Digital mammography. Right breast, medio-lateral oblique projection. 63-year-old patient.
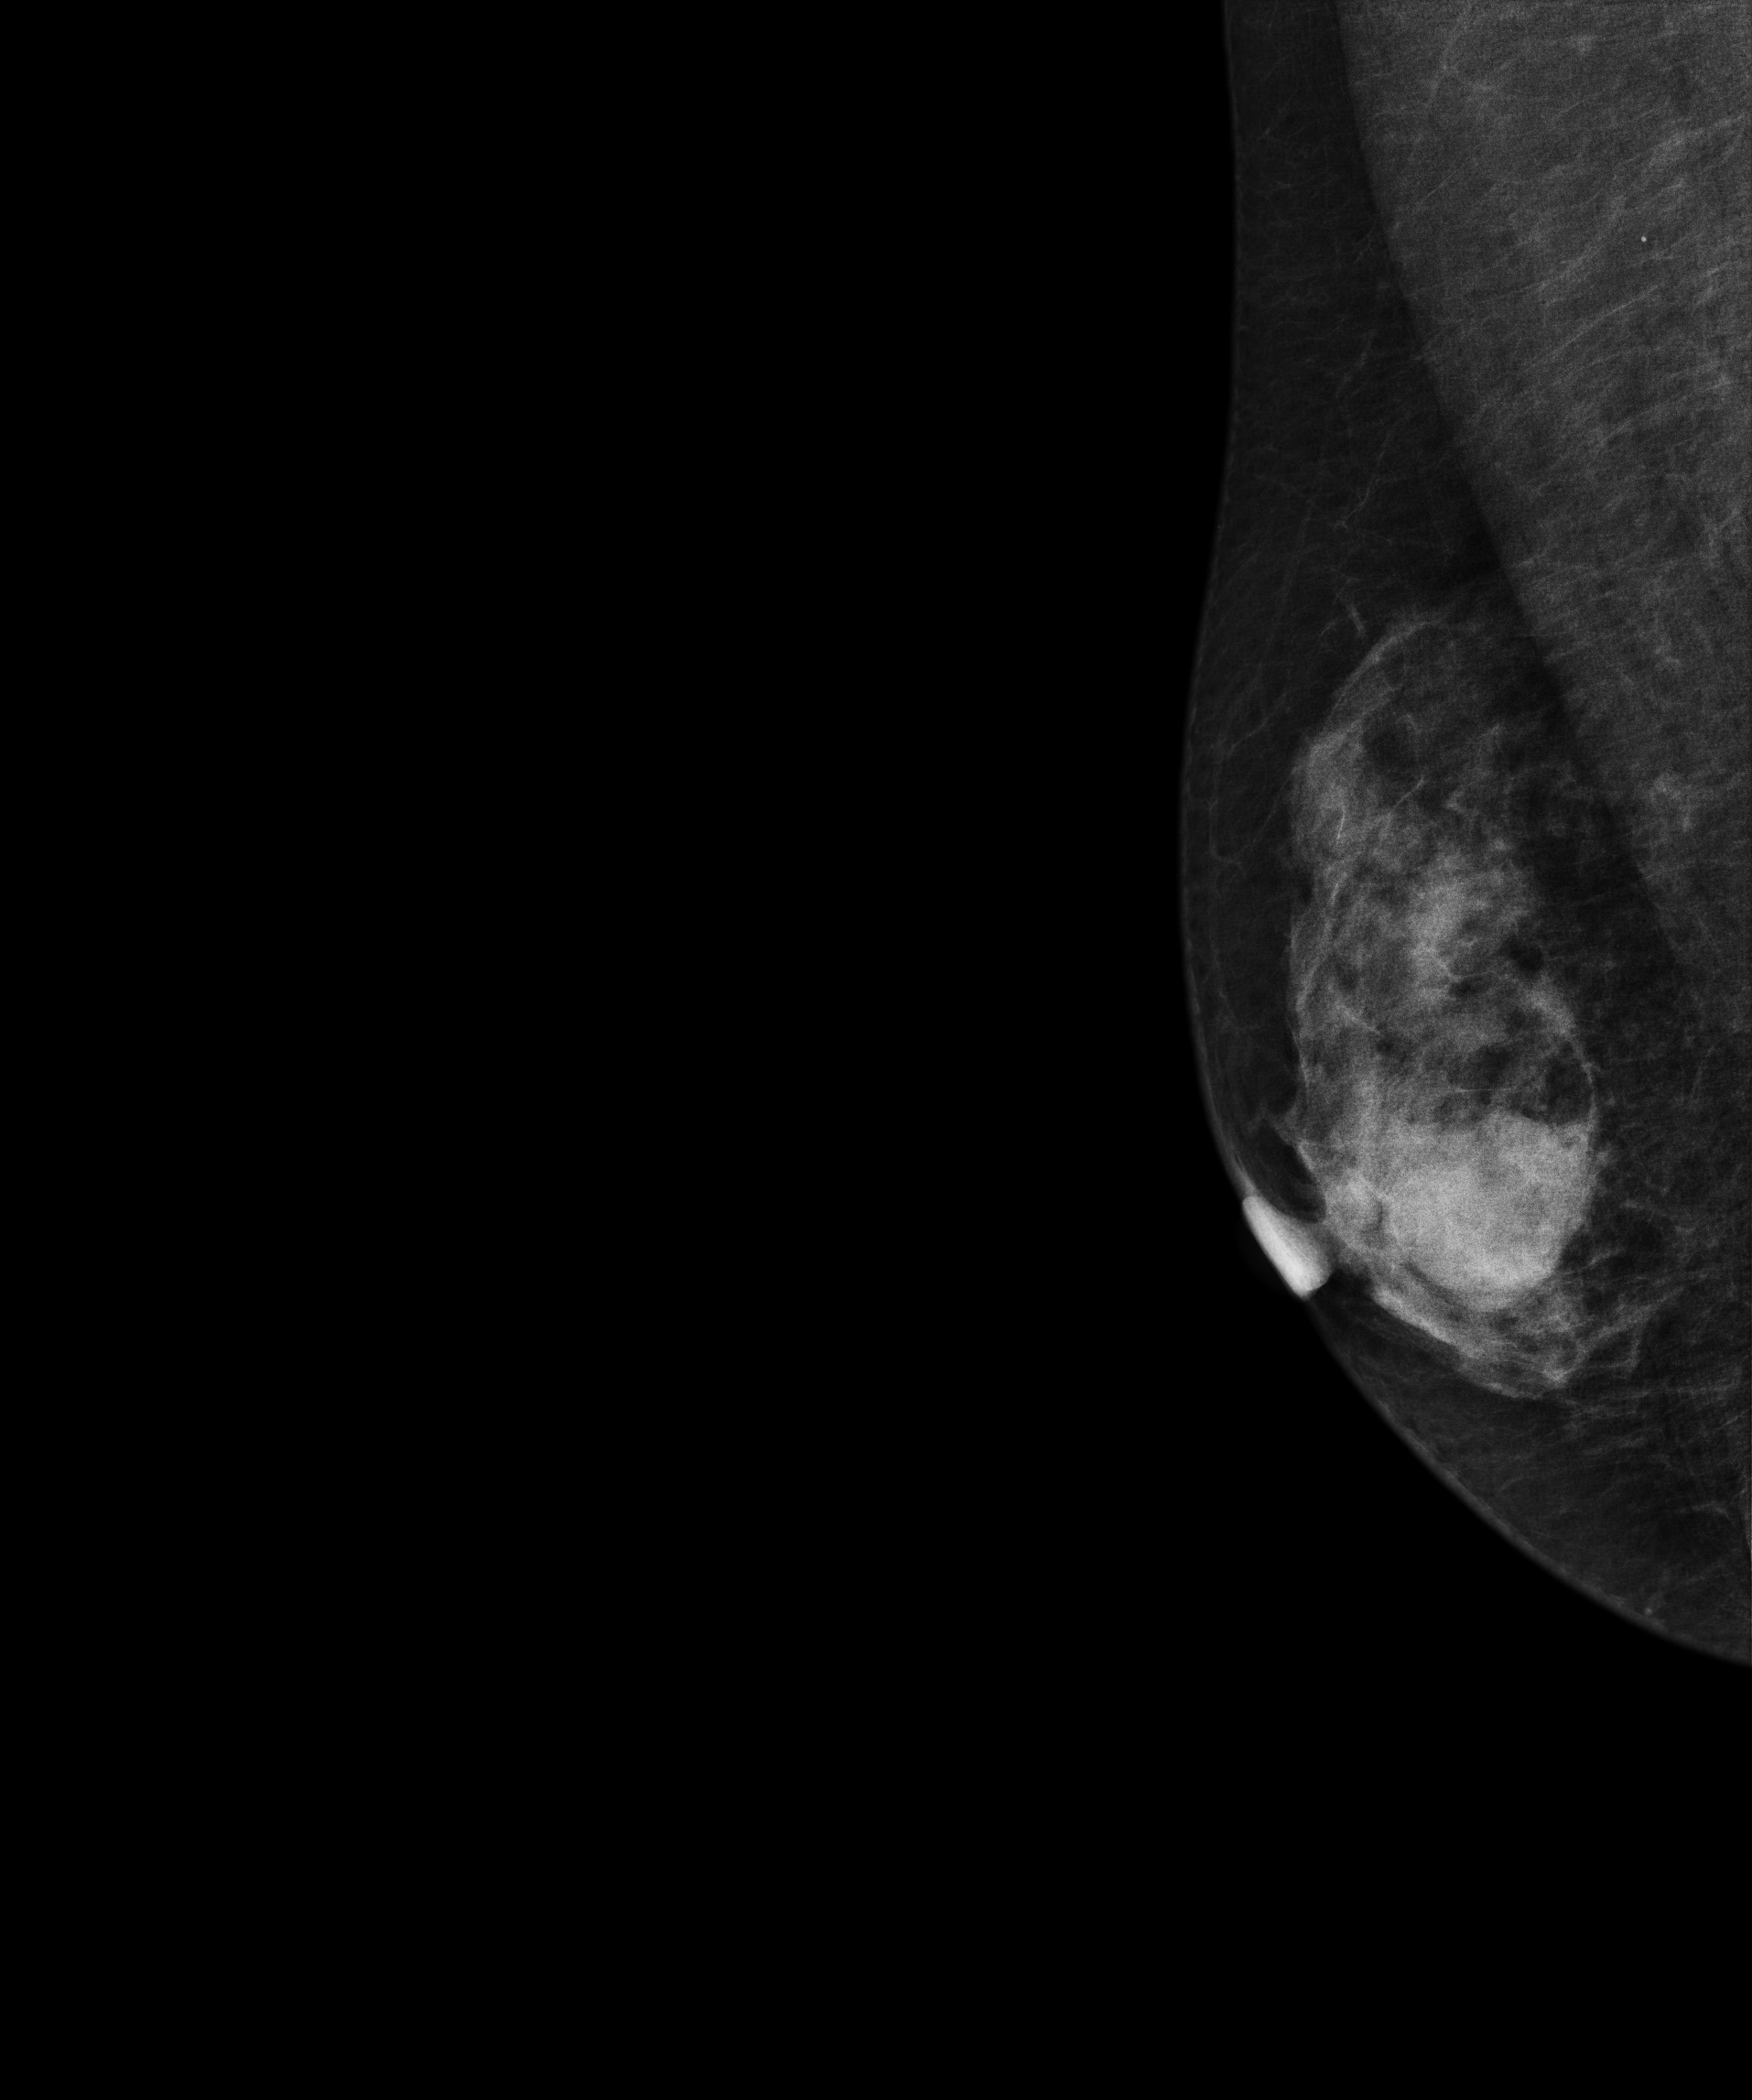
This breast has a mass, biopsy-proven malignant.